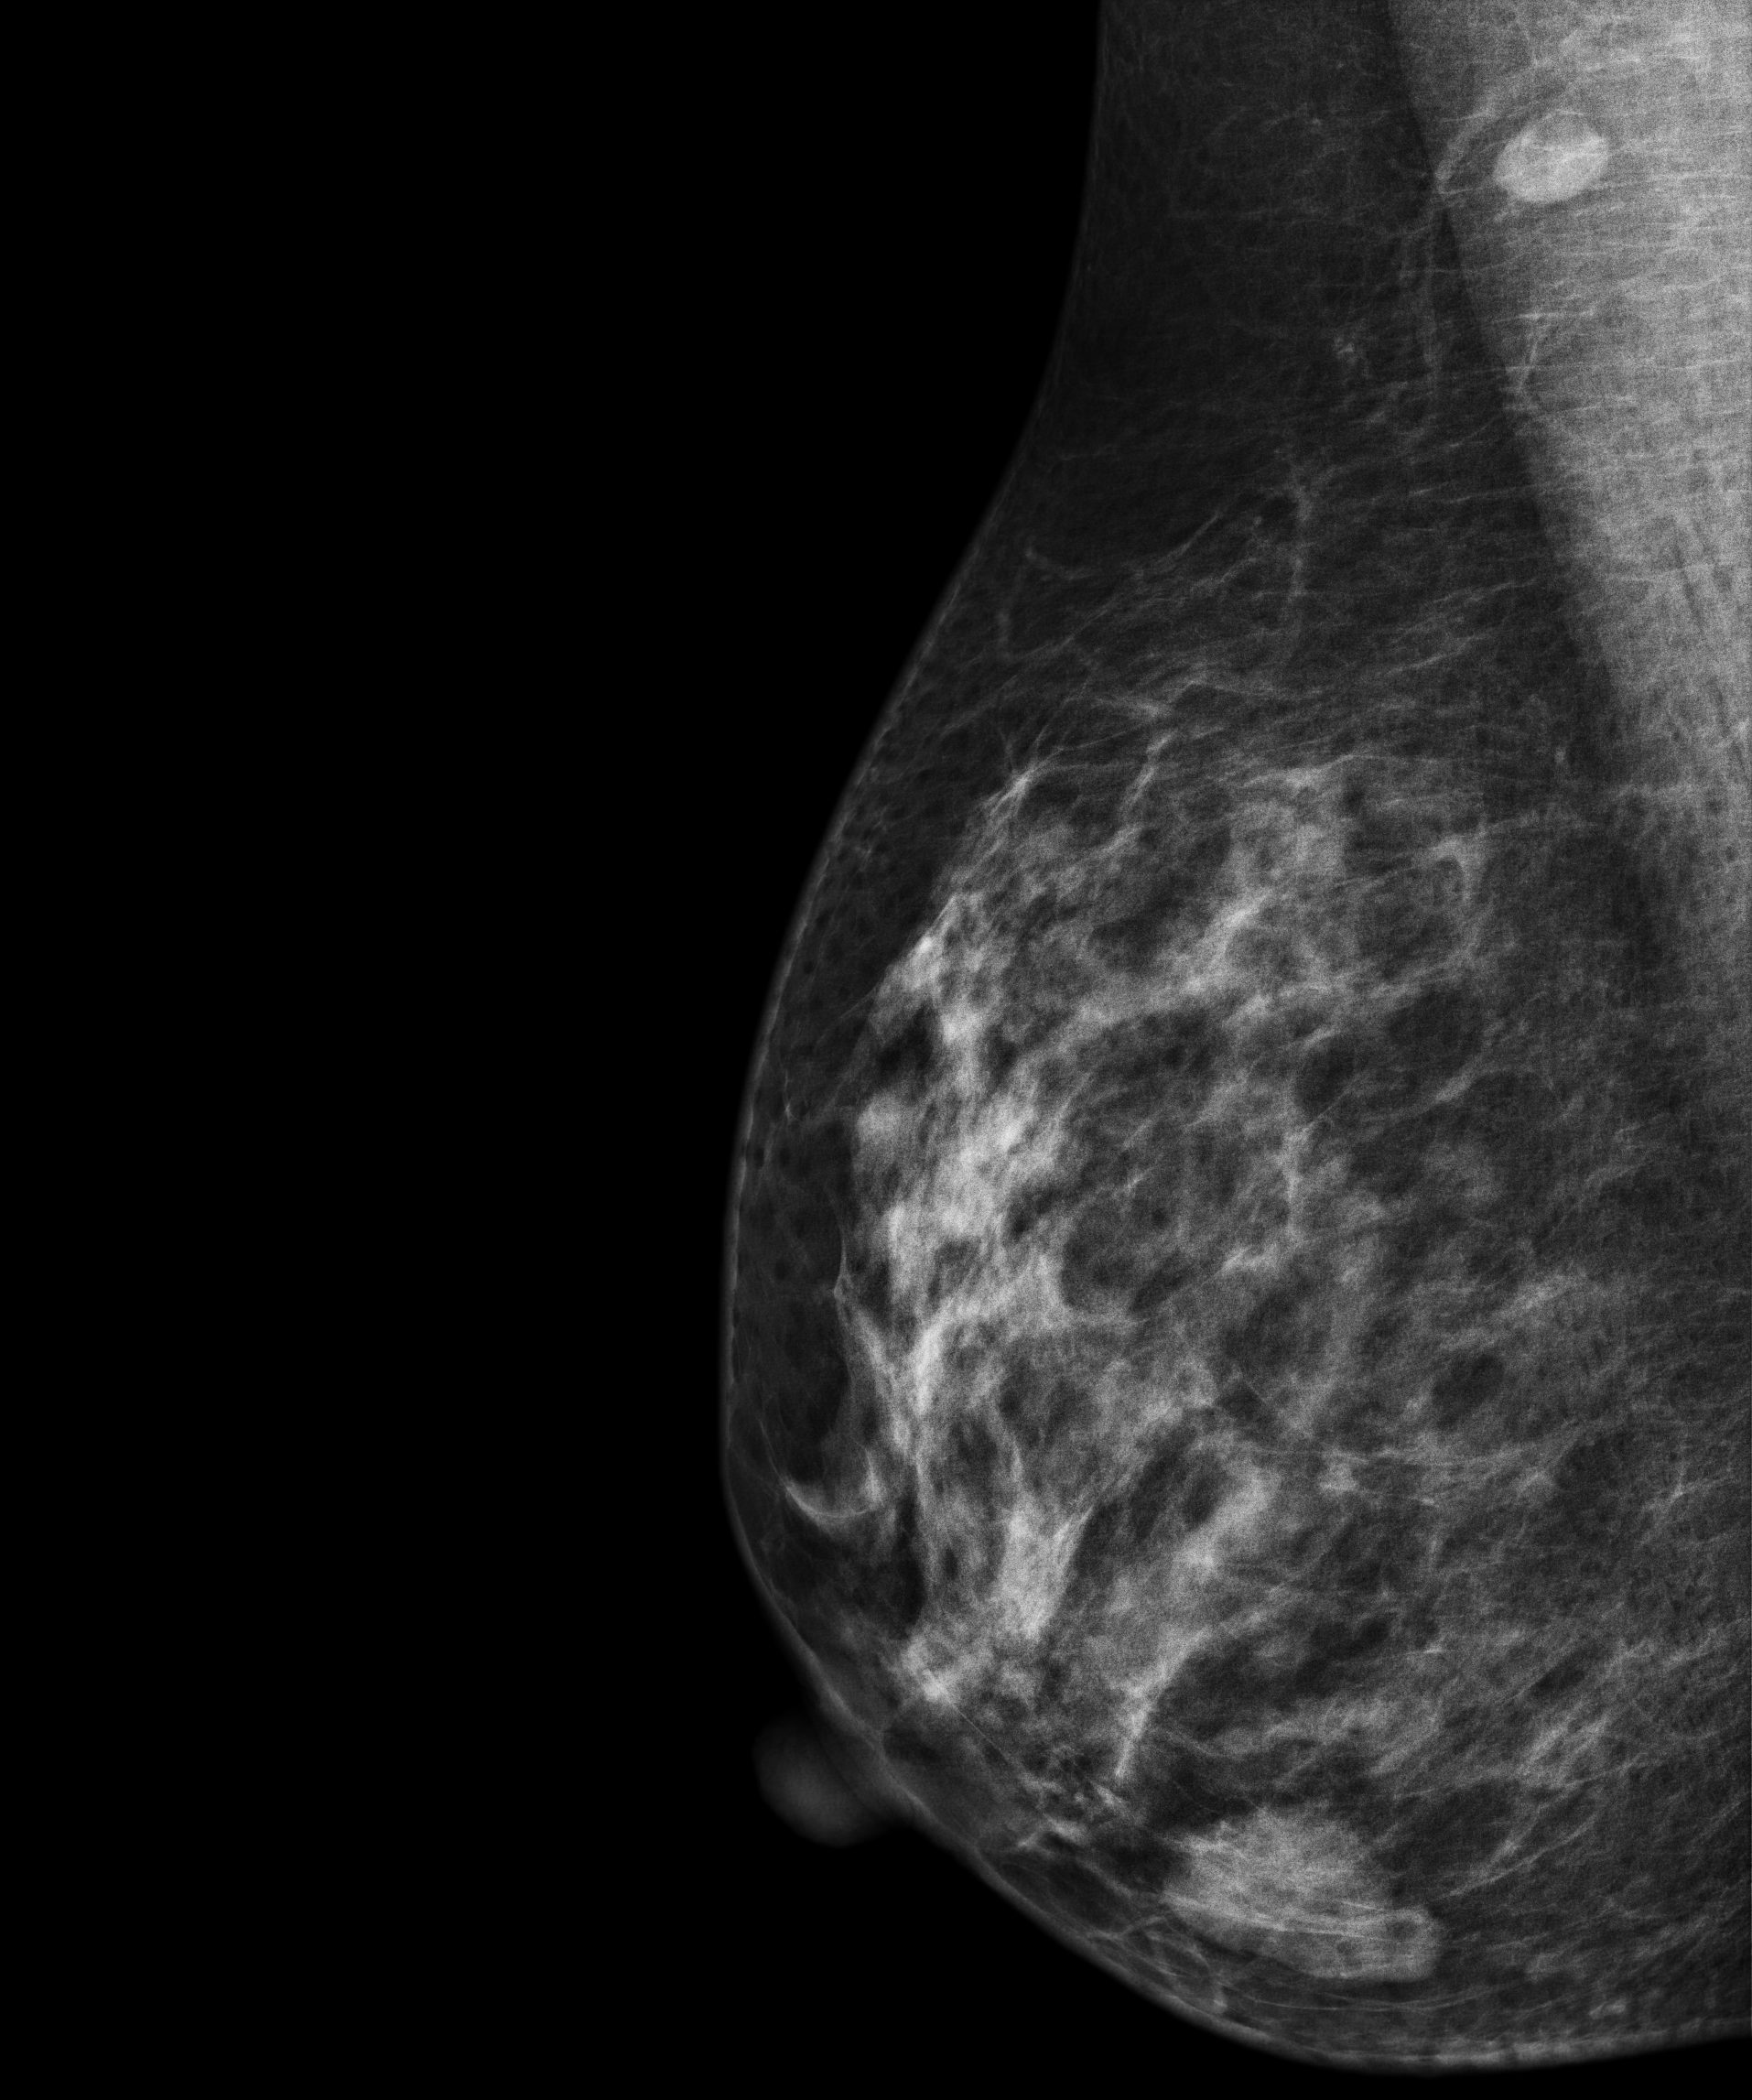
Right-breast mammogram, medio-lateral oblique. 46-year-old patient.
This breast has a mass, pathology-confirmed benign.